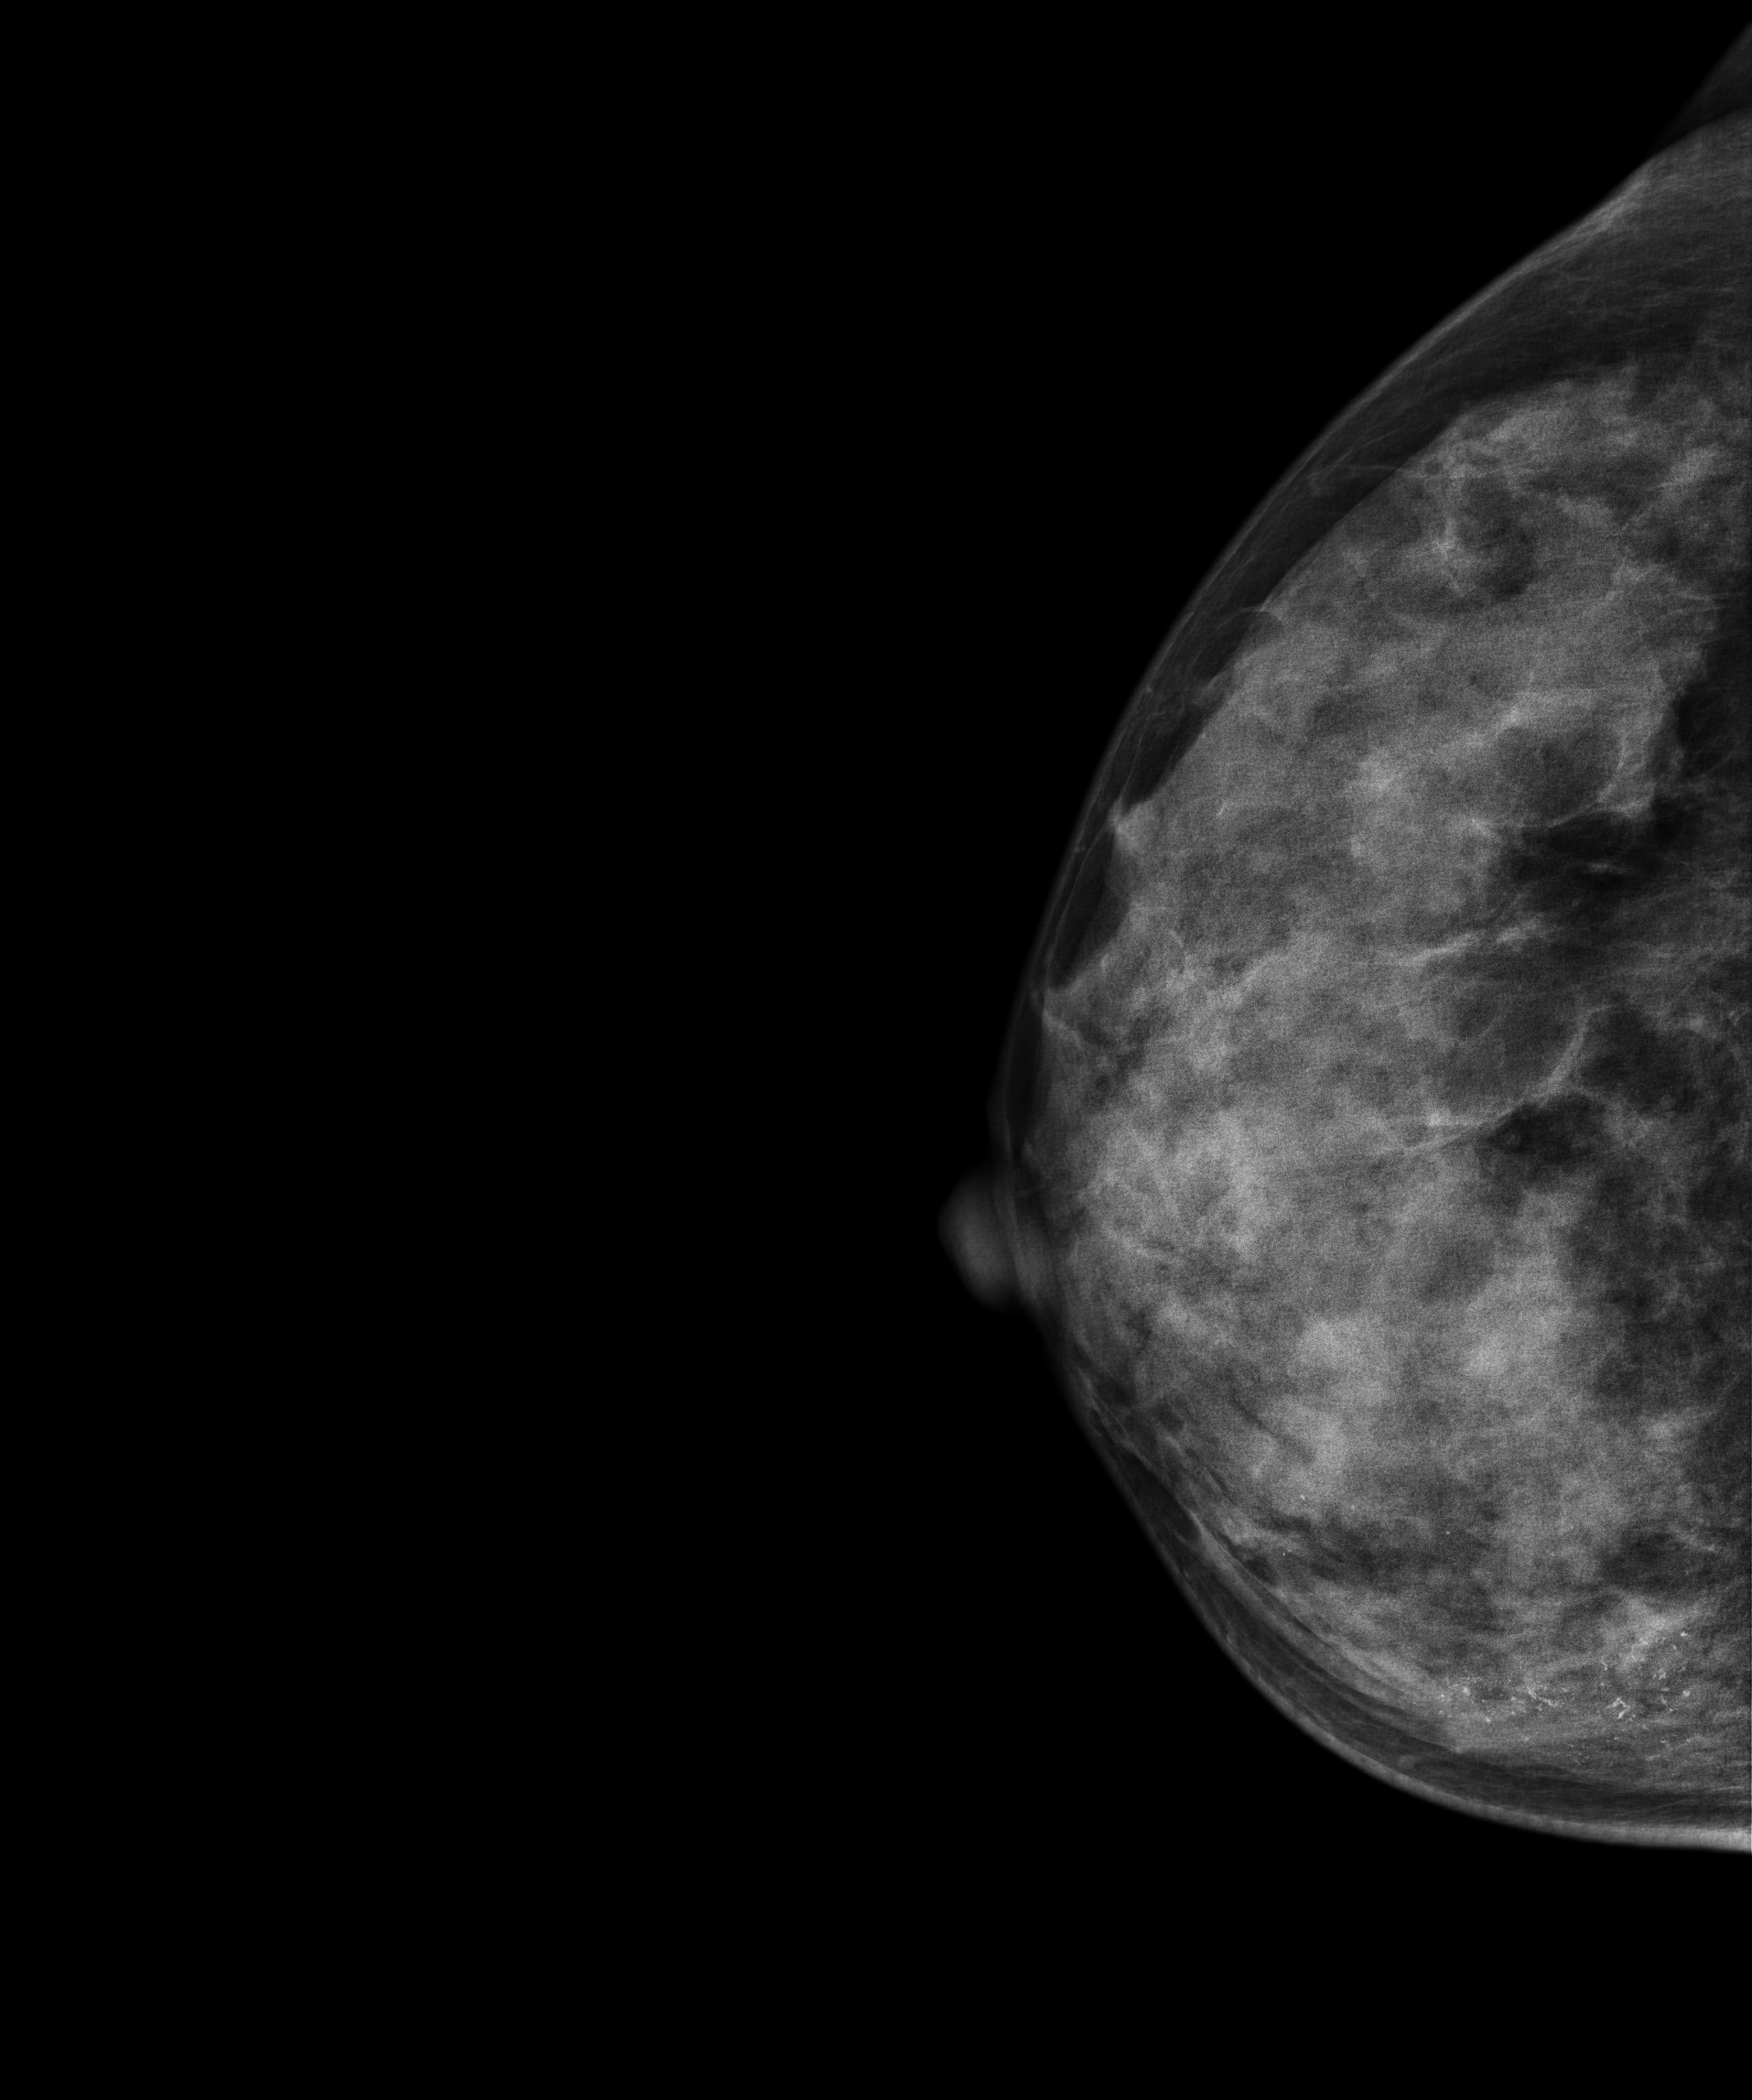
Right-breast mammogram, CC. 43-year-old patient.
This breast has calcifications, biopsy-confirmed malignant.